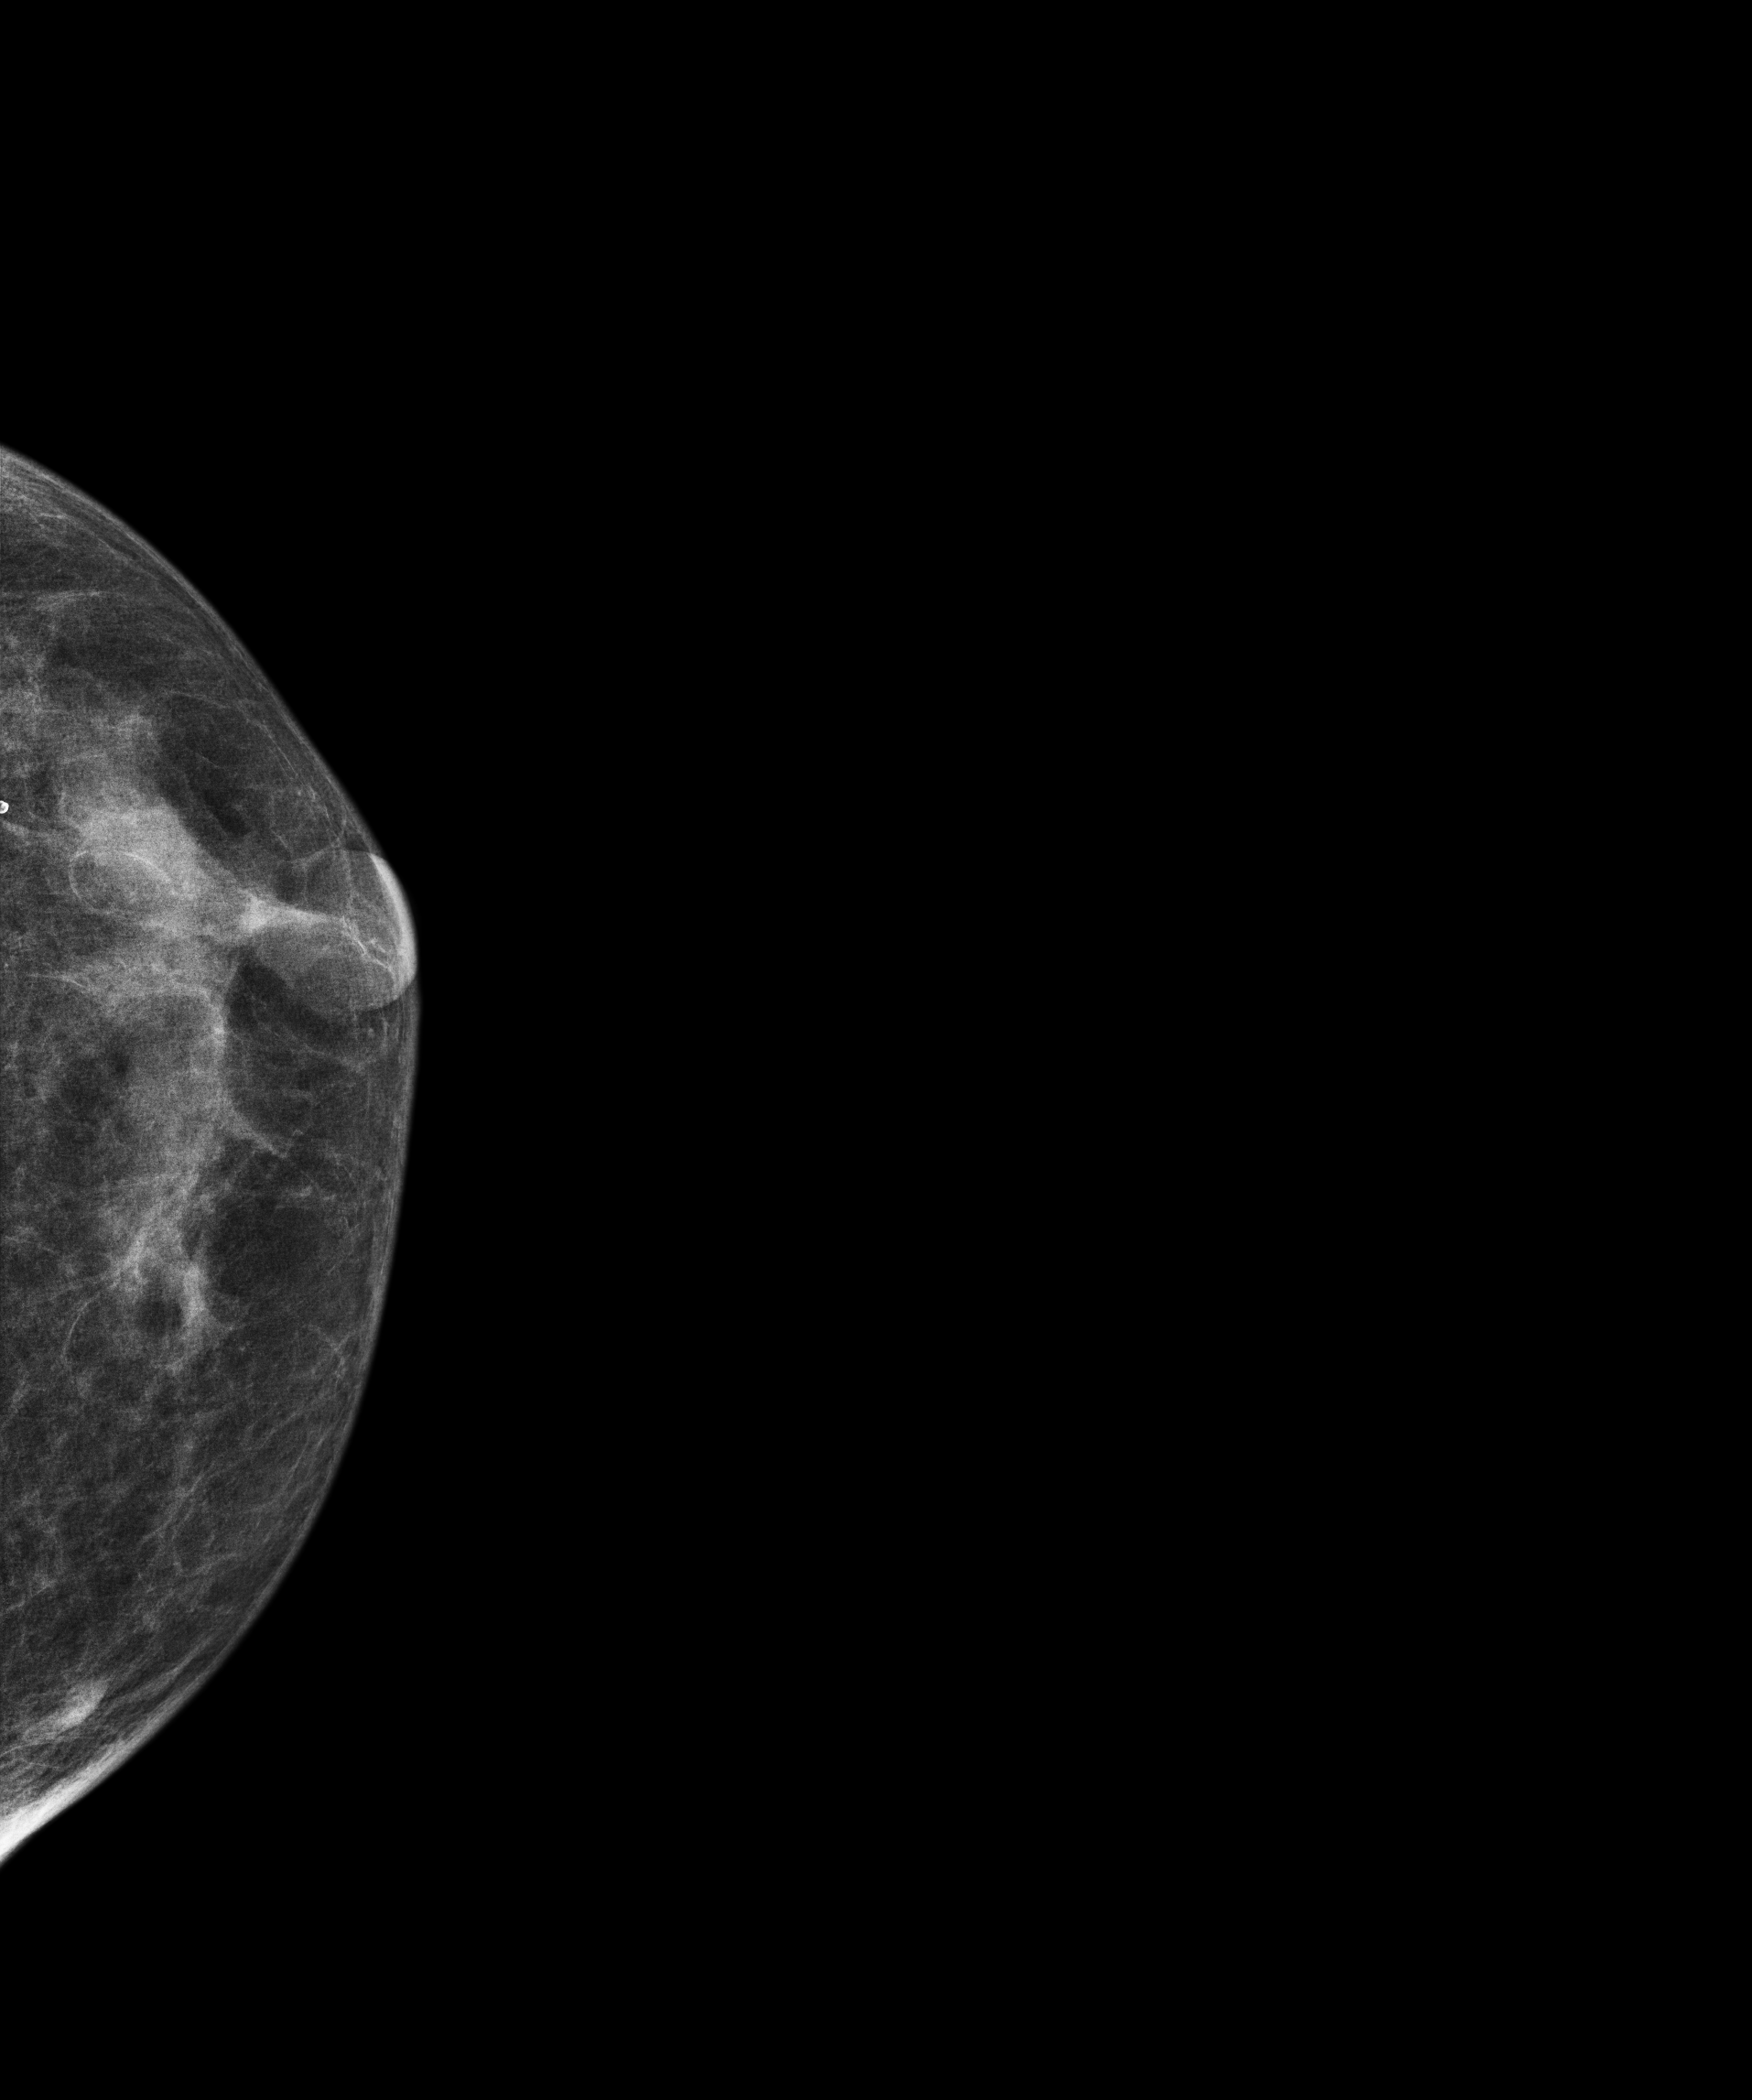
Mammogram, left breast, cranio-caudal view. 66 y/o patient.
Contralateral breast — no documented abnormality on this side.